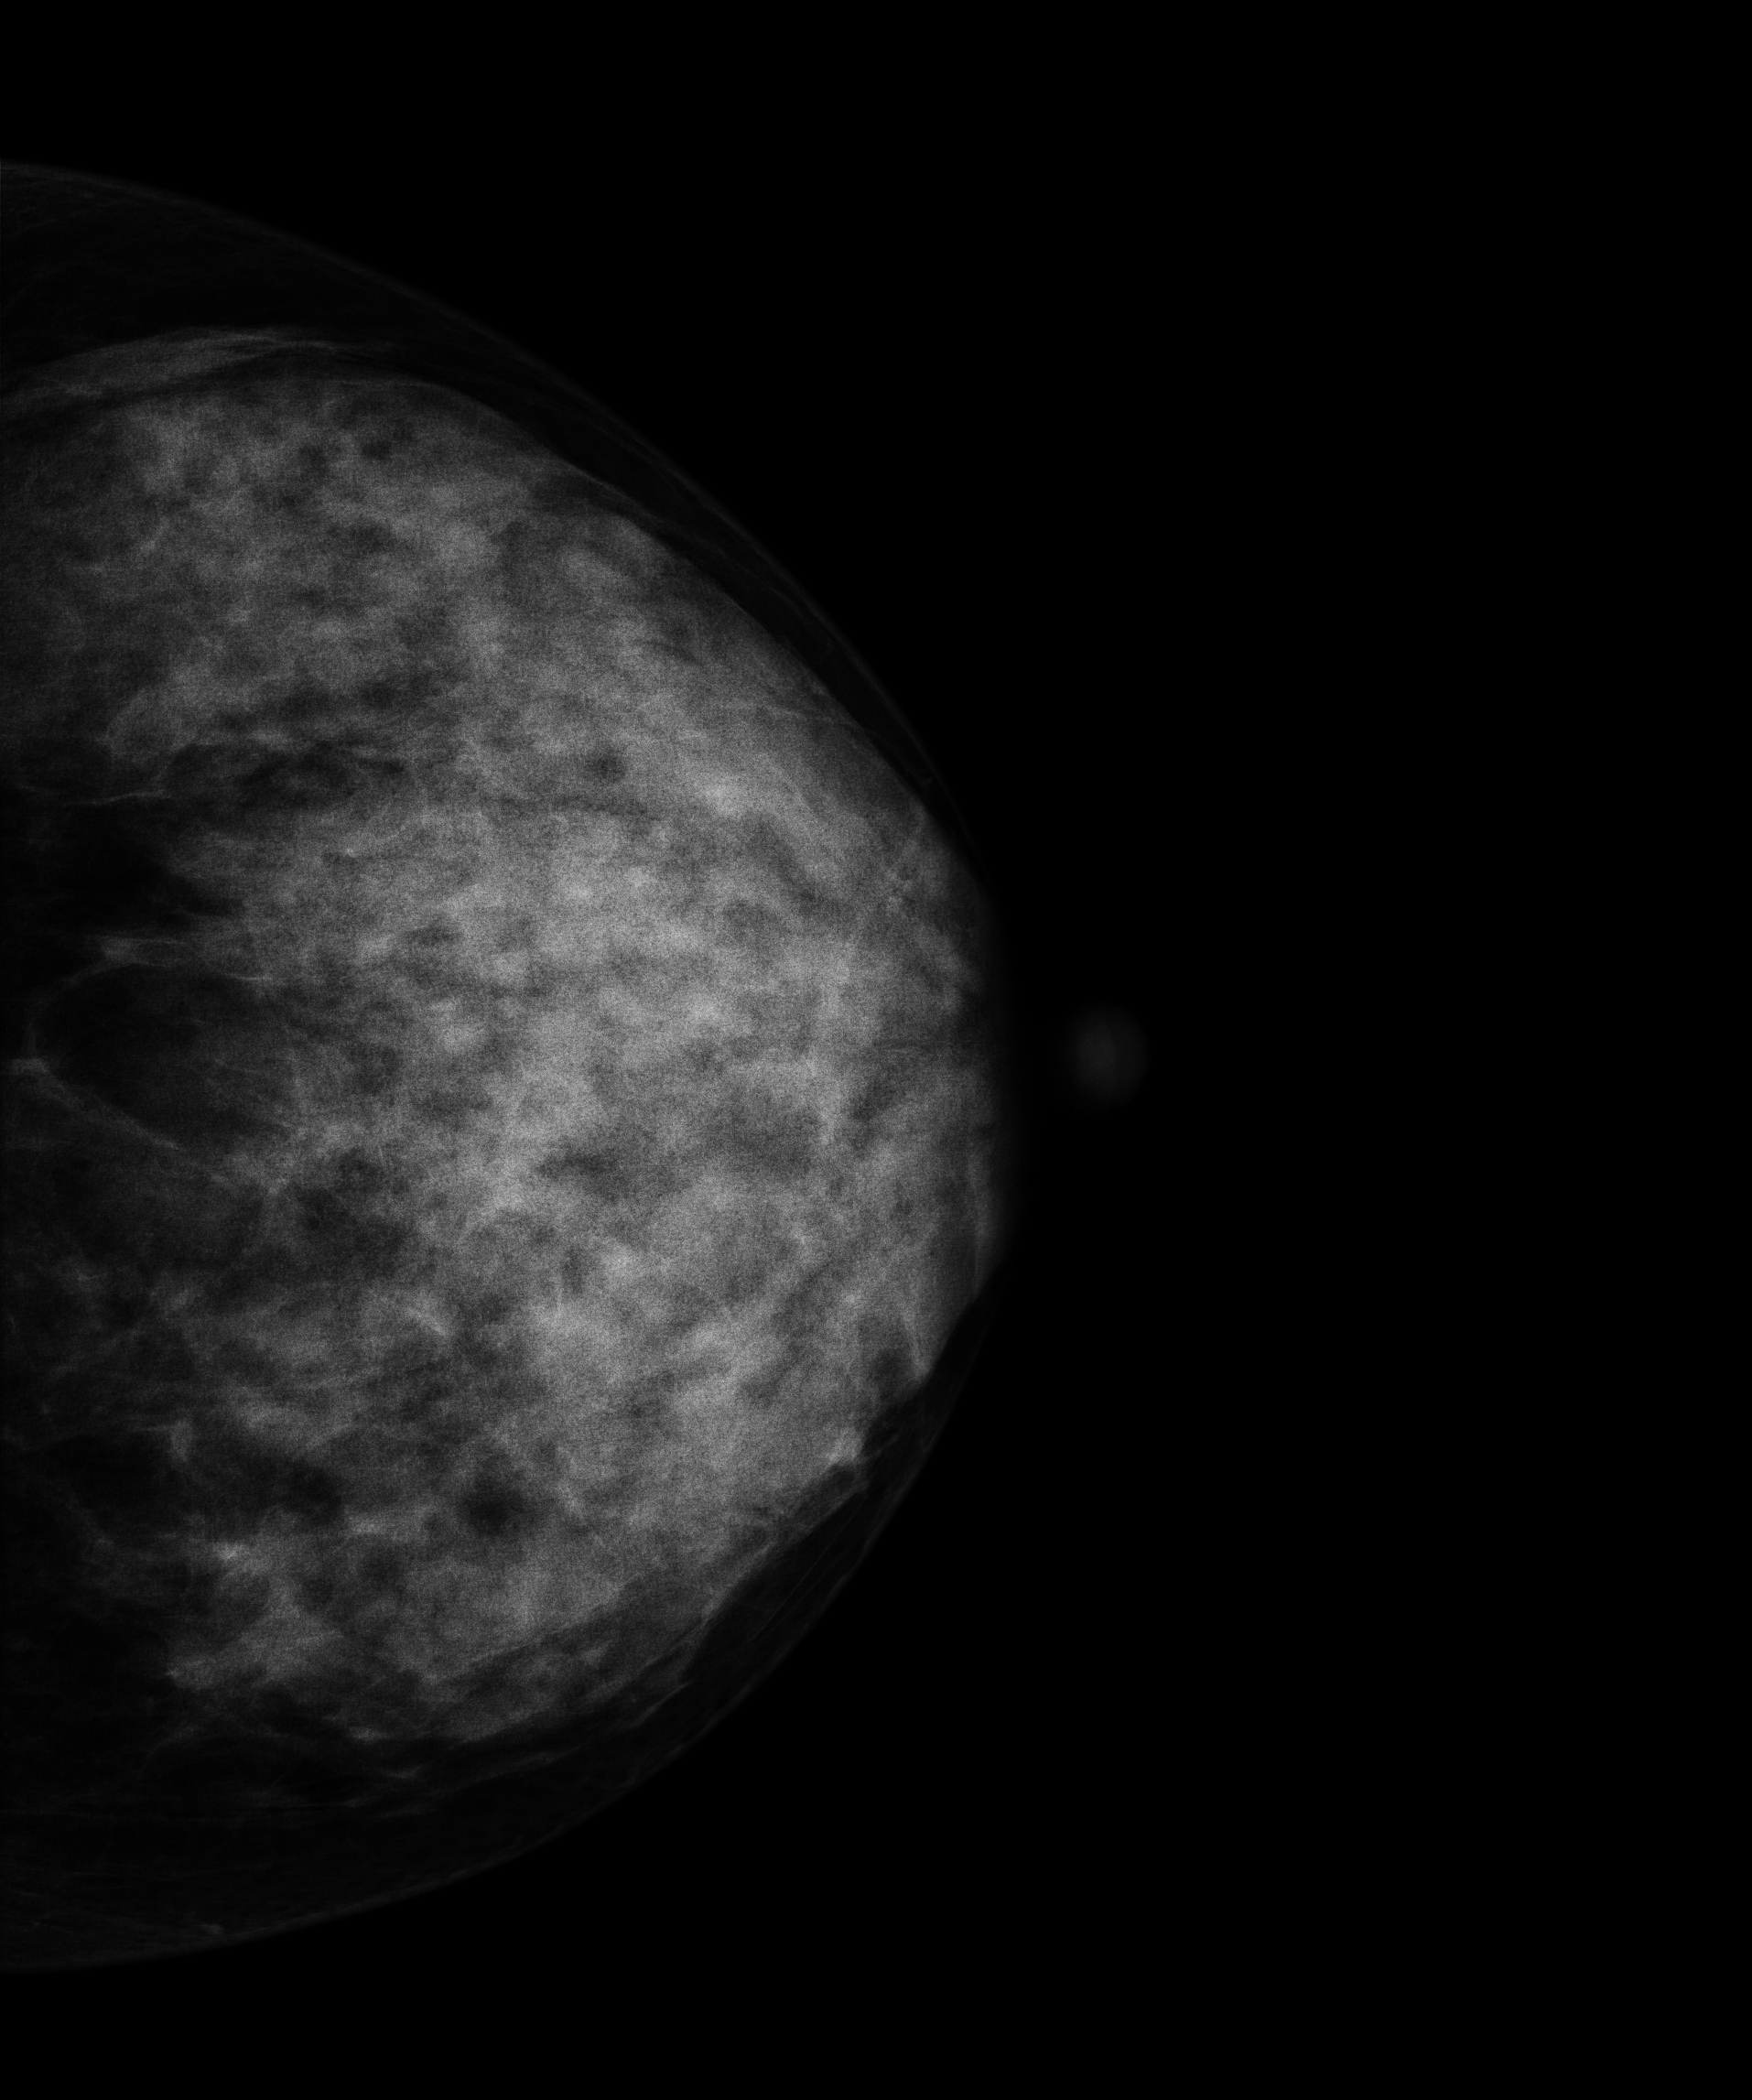
Mammogram, left breast, CC view. 44-year-old patient.
Contralateral breast — no documented abnormality on this side.